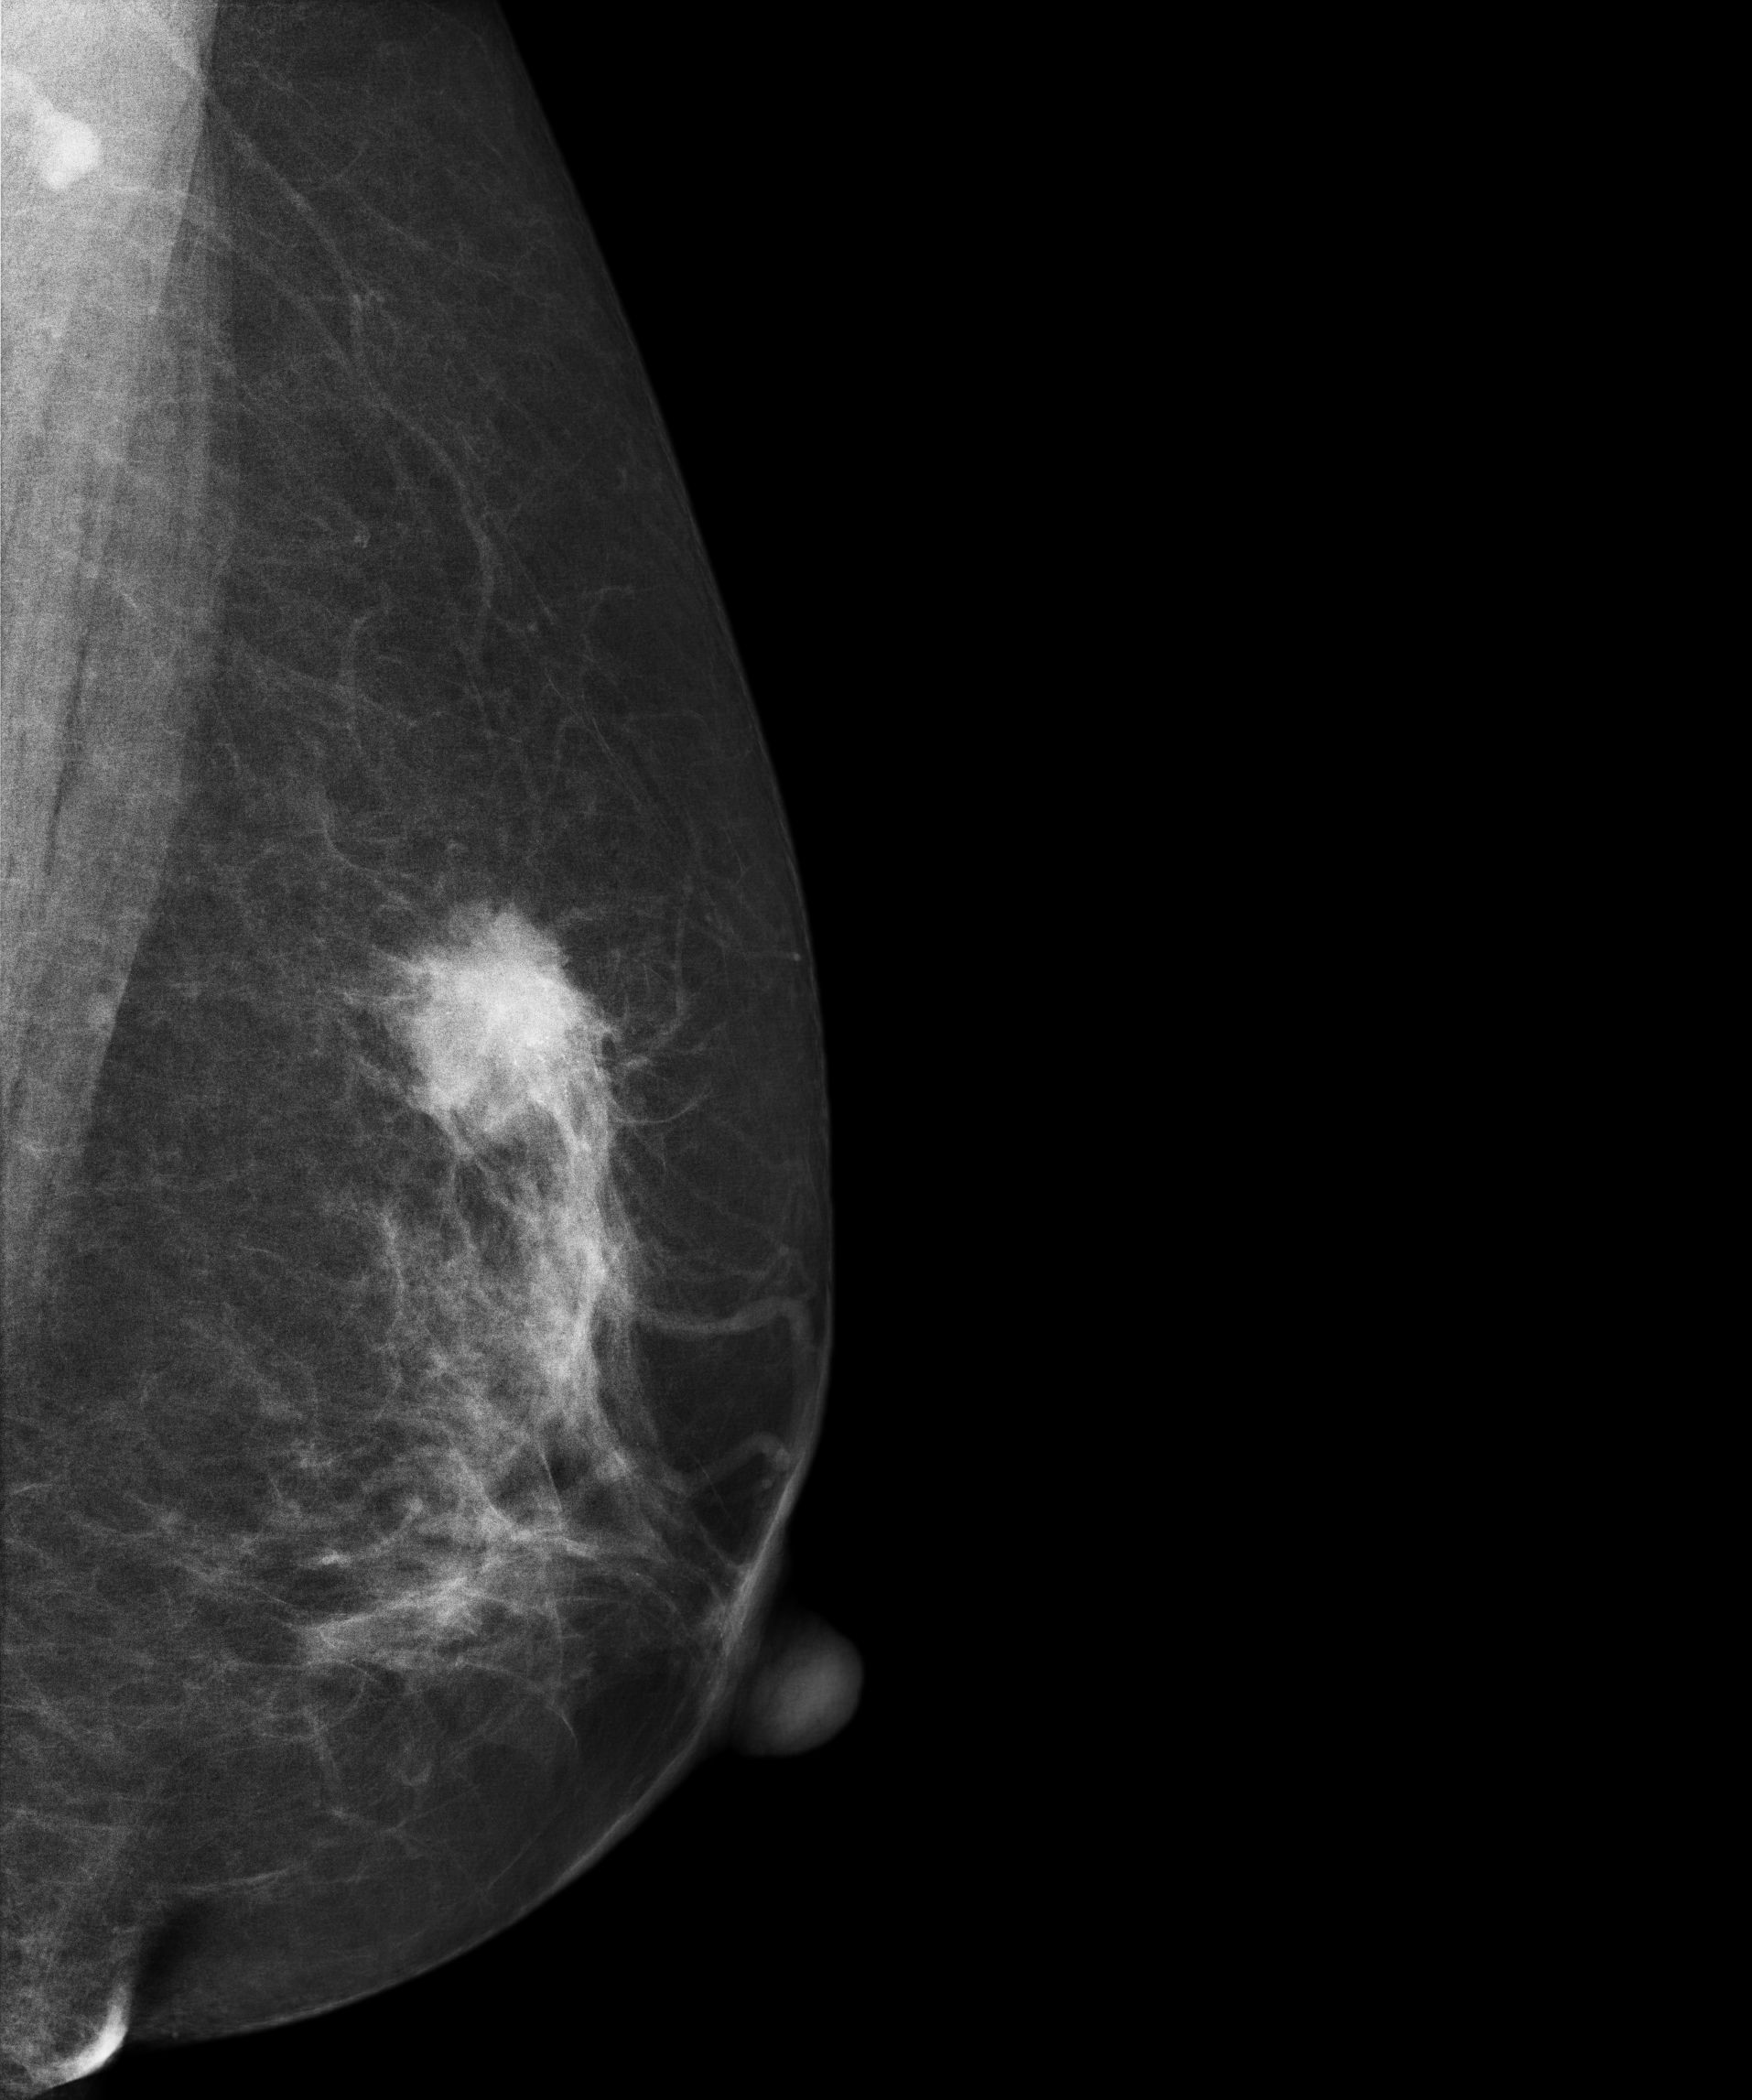
Mammogram — left medio-lateral oblique. 53 y/o patient.
This breast has a mass and calcifications, biopsy-confirmed malignant. Molecular subtype: luminal B.